Digital mammography. Left breast, cranio-caudal projection. Patient age 53.
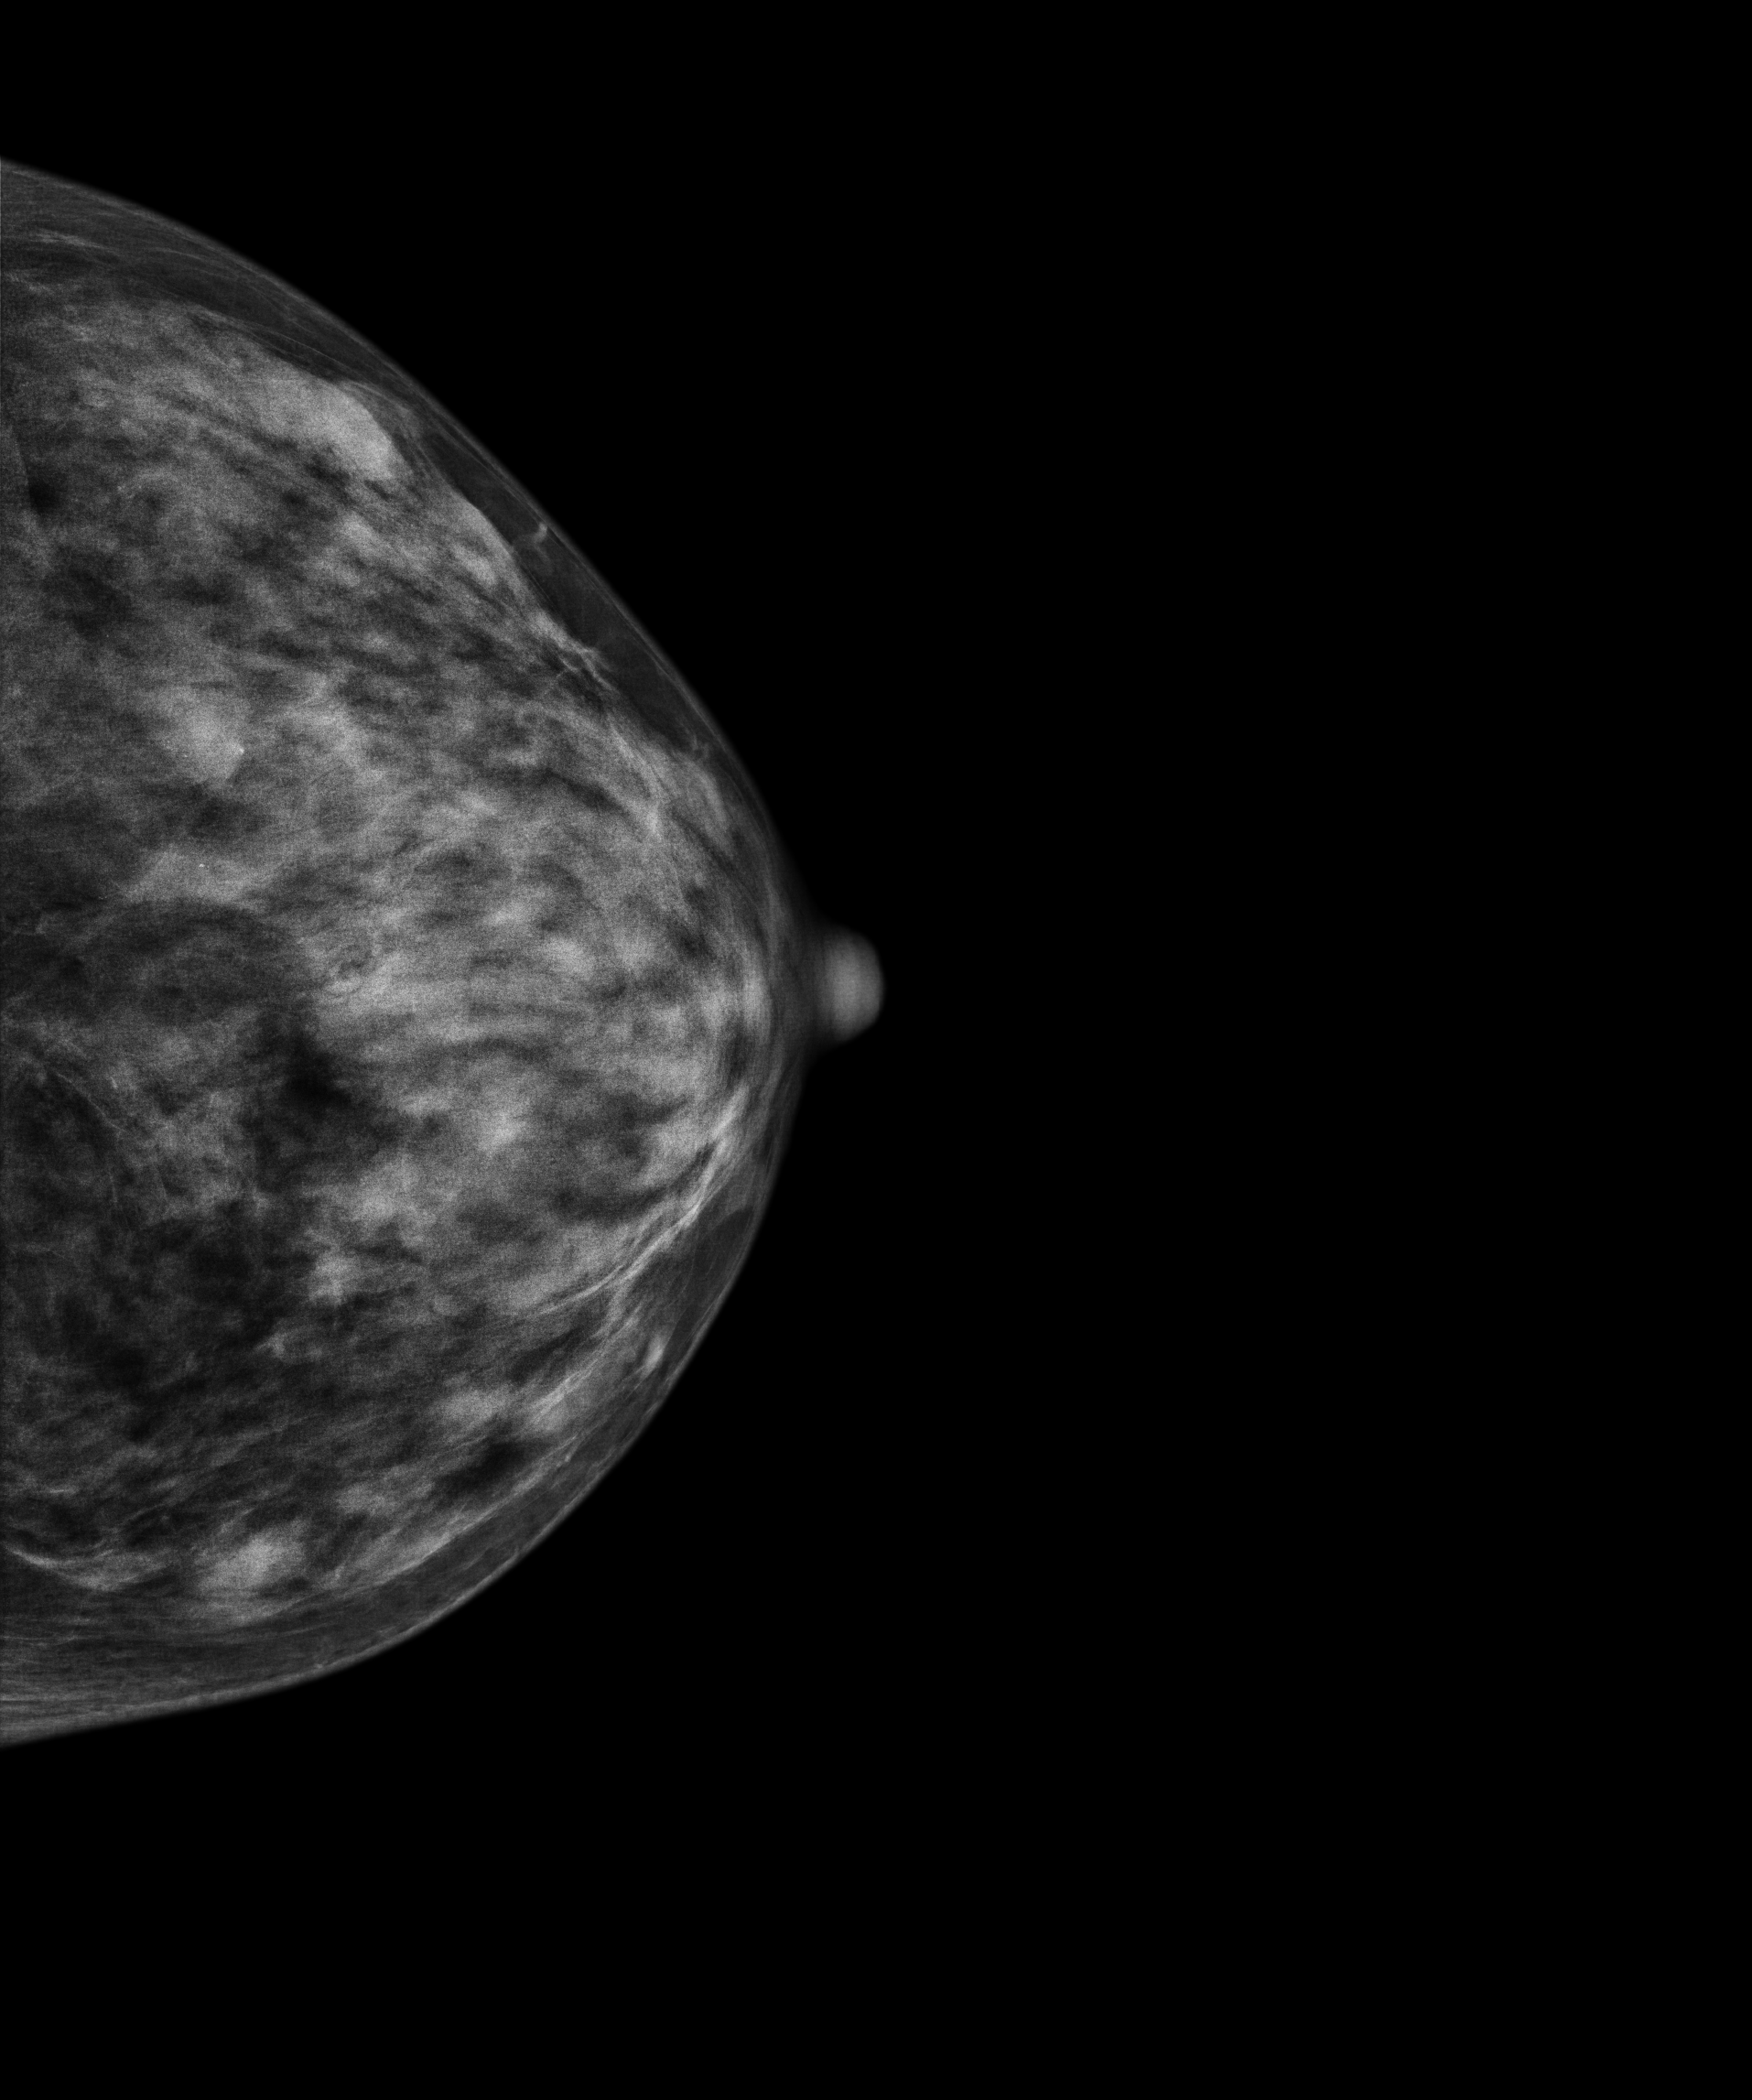
Contralateral breast — no documented abnormality on this side.